Digital mammography. Right breast, MLO projection. 51 y/o patient.
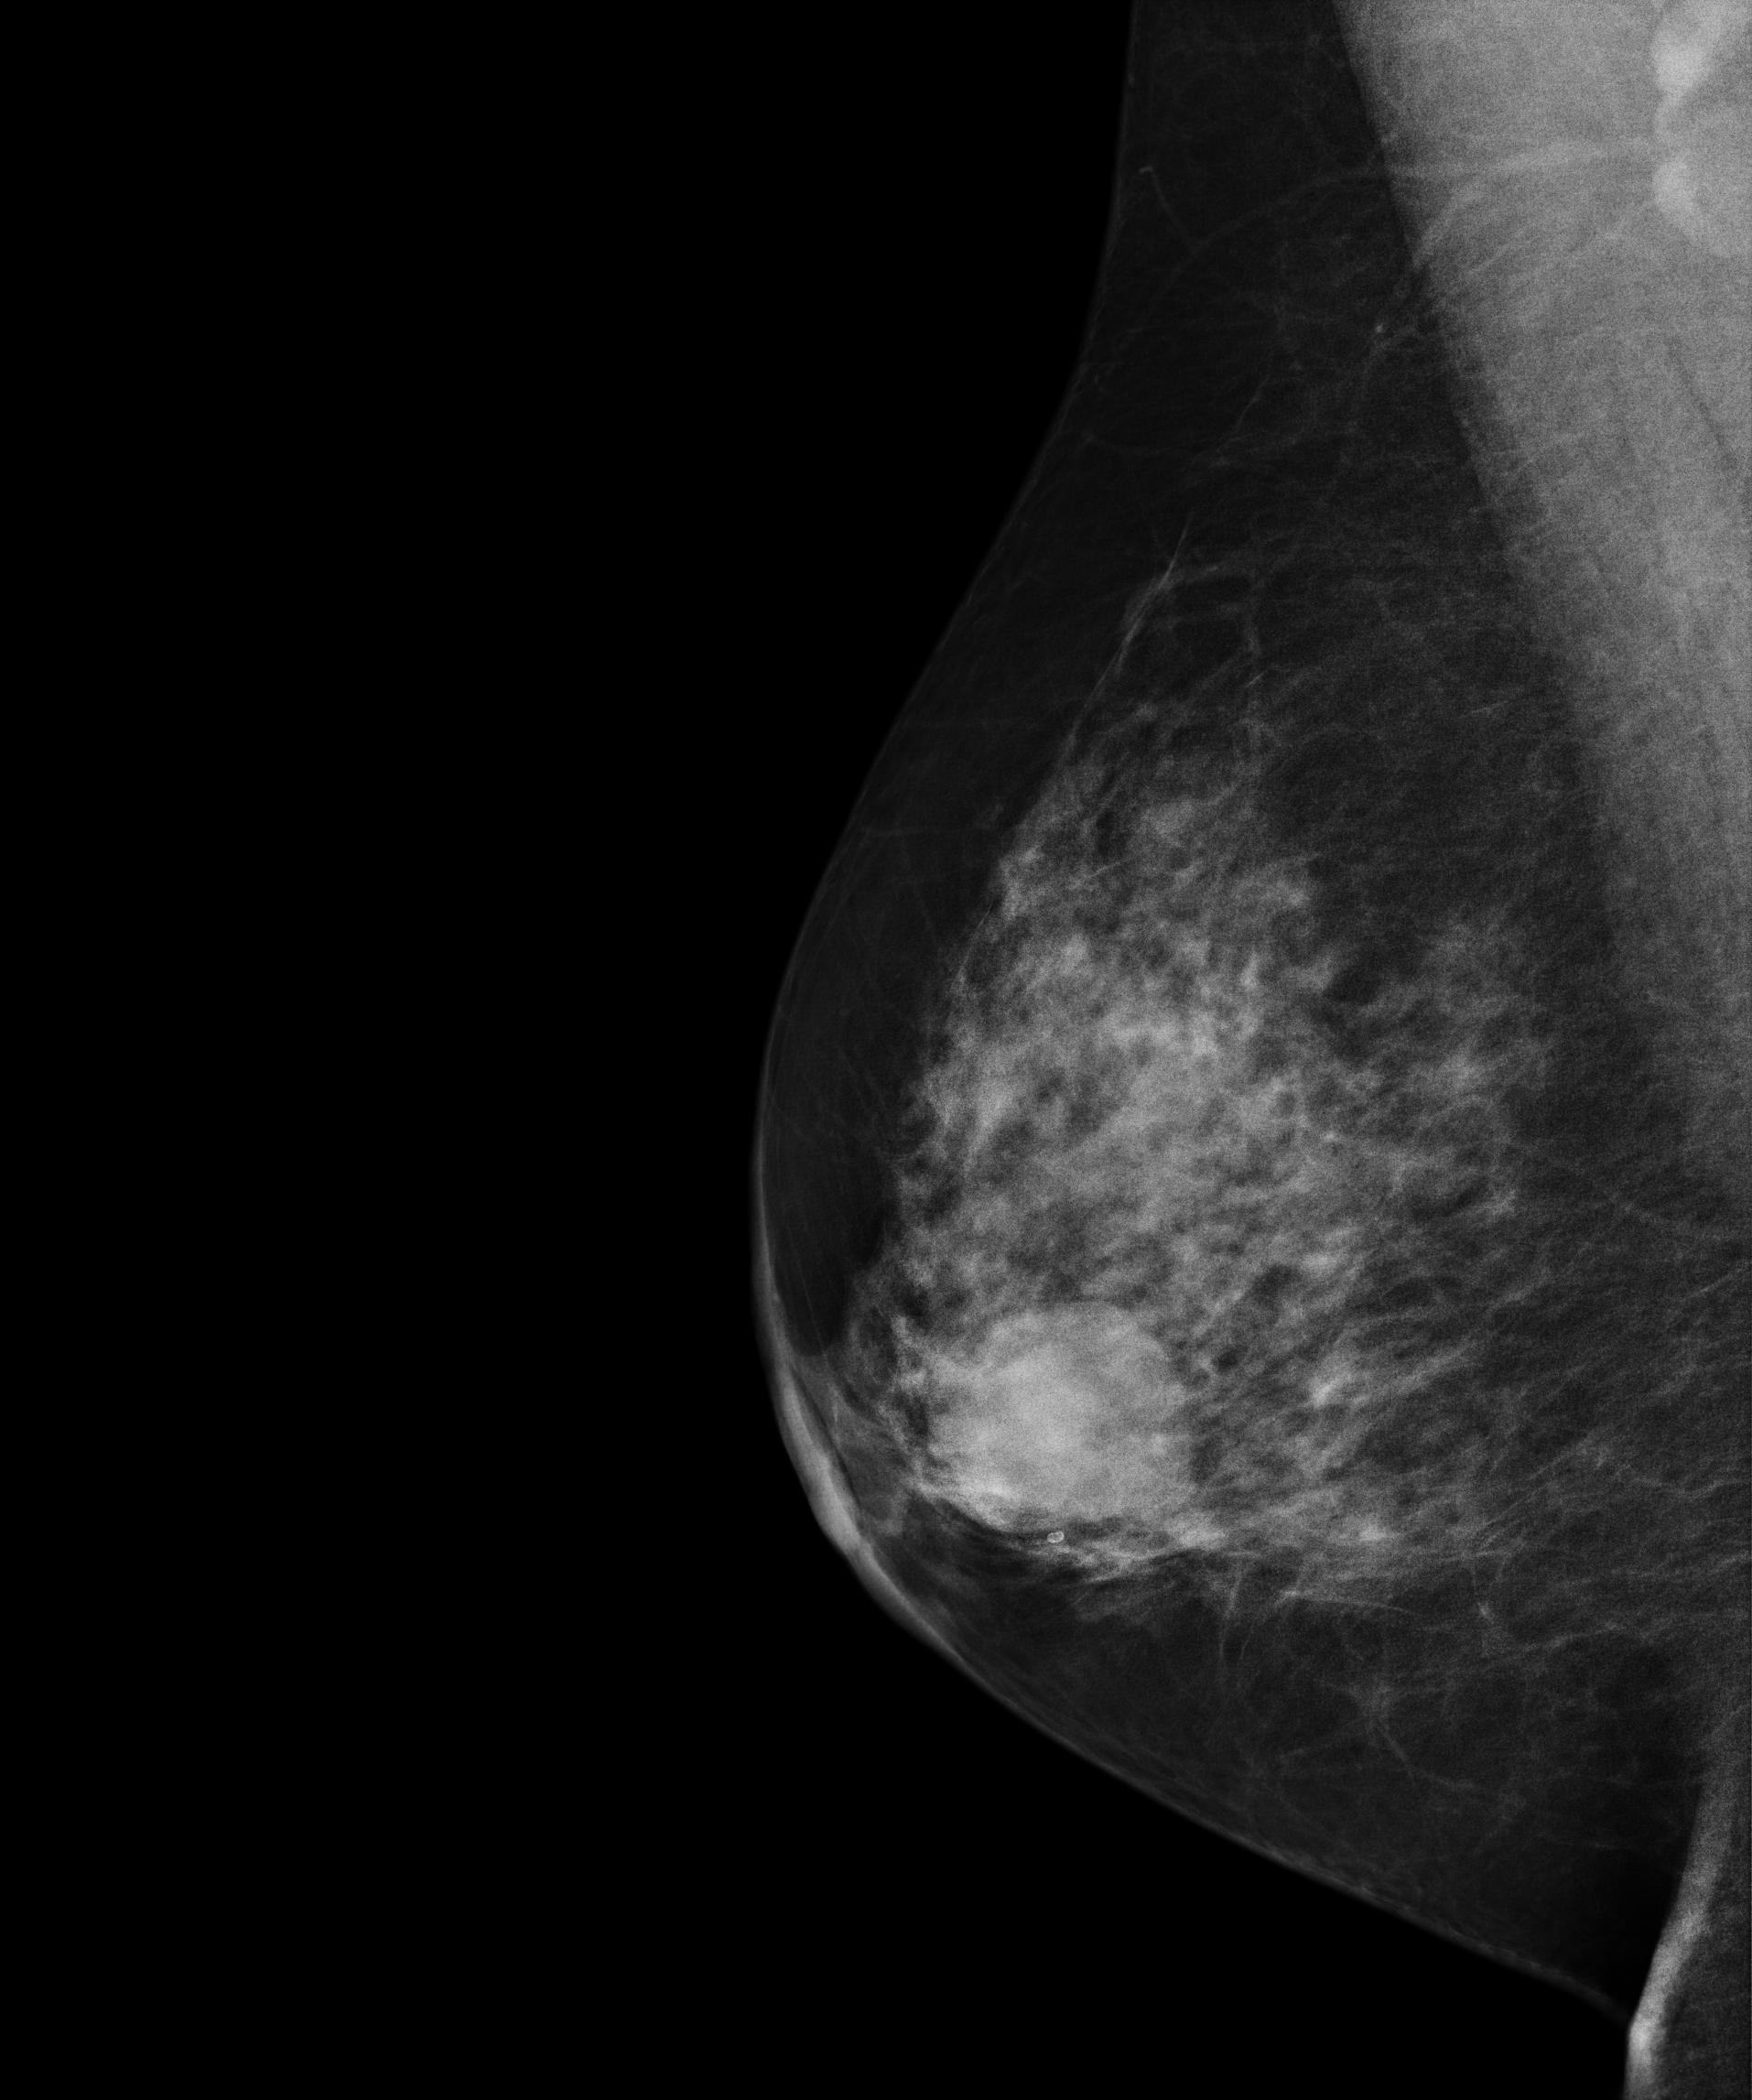
This breast has a mass, pathology-confirmed benign.